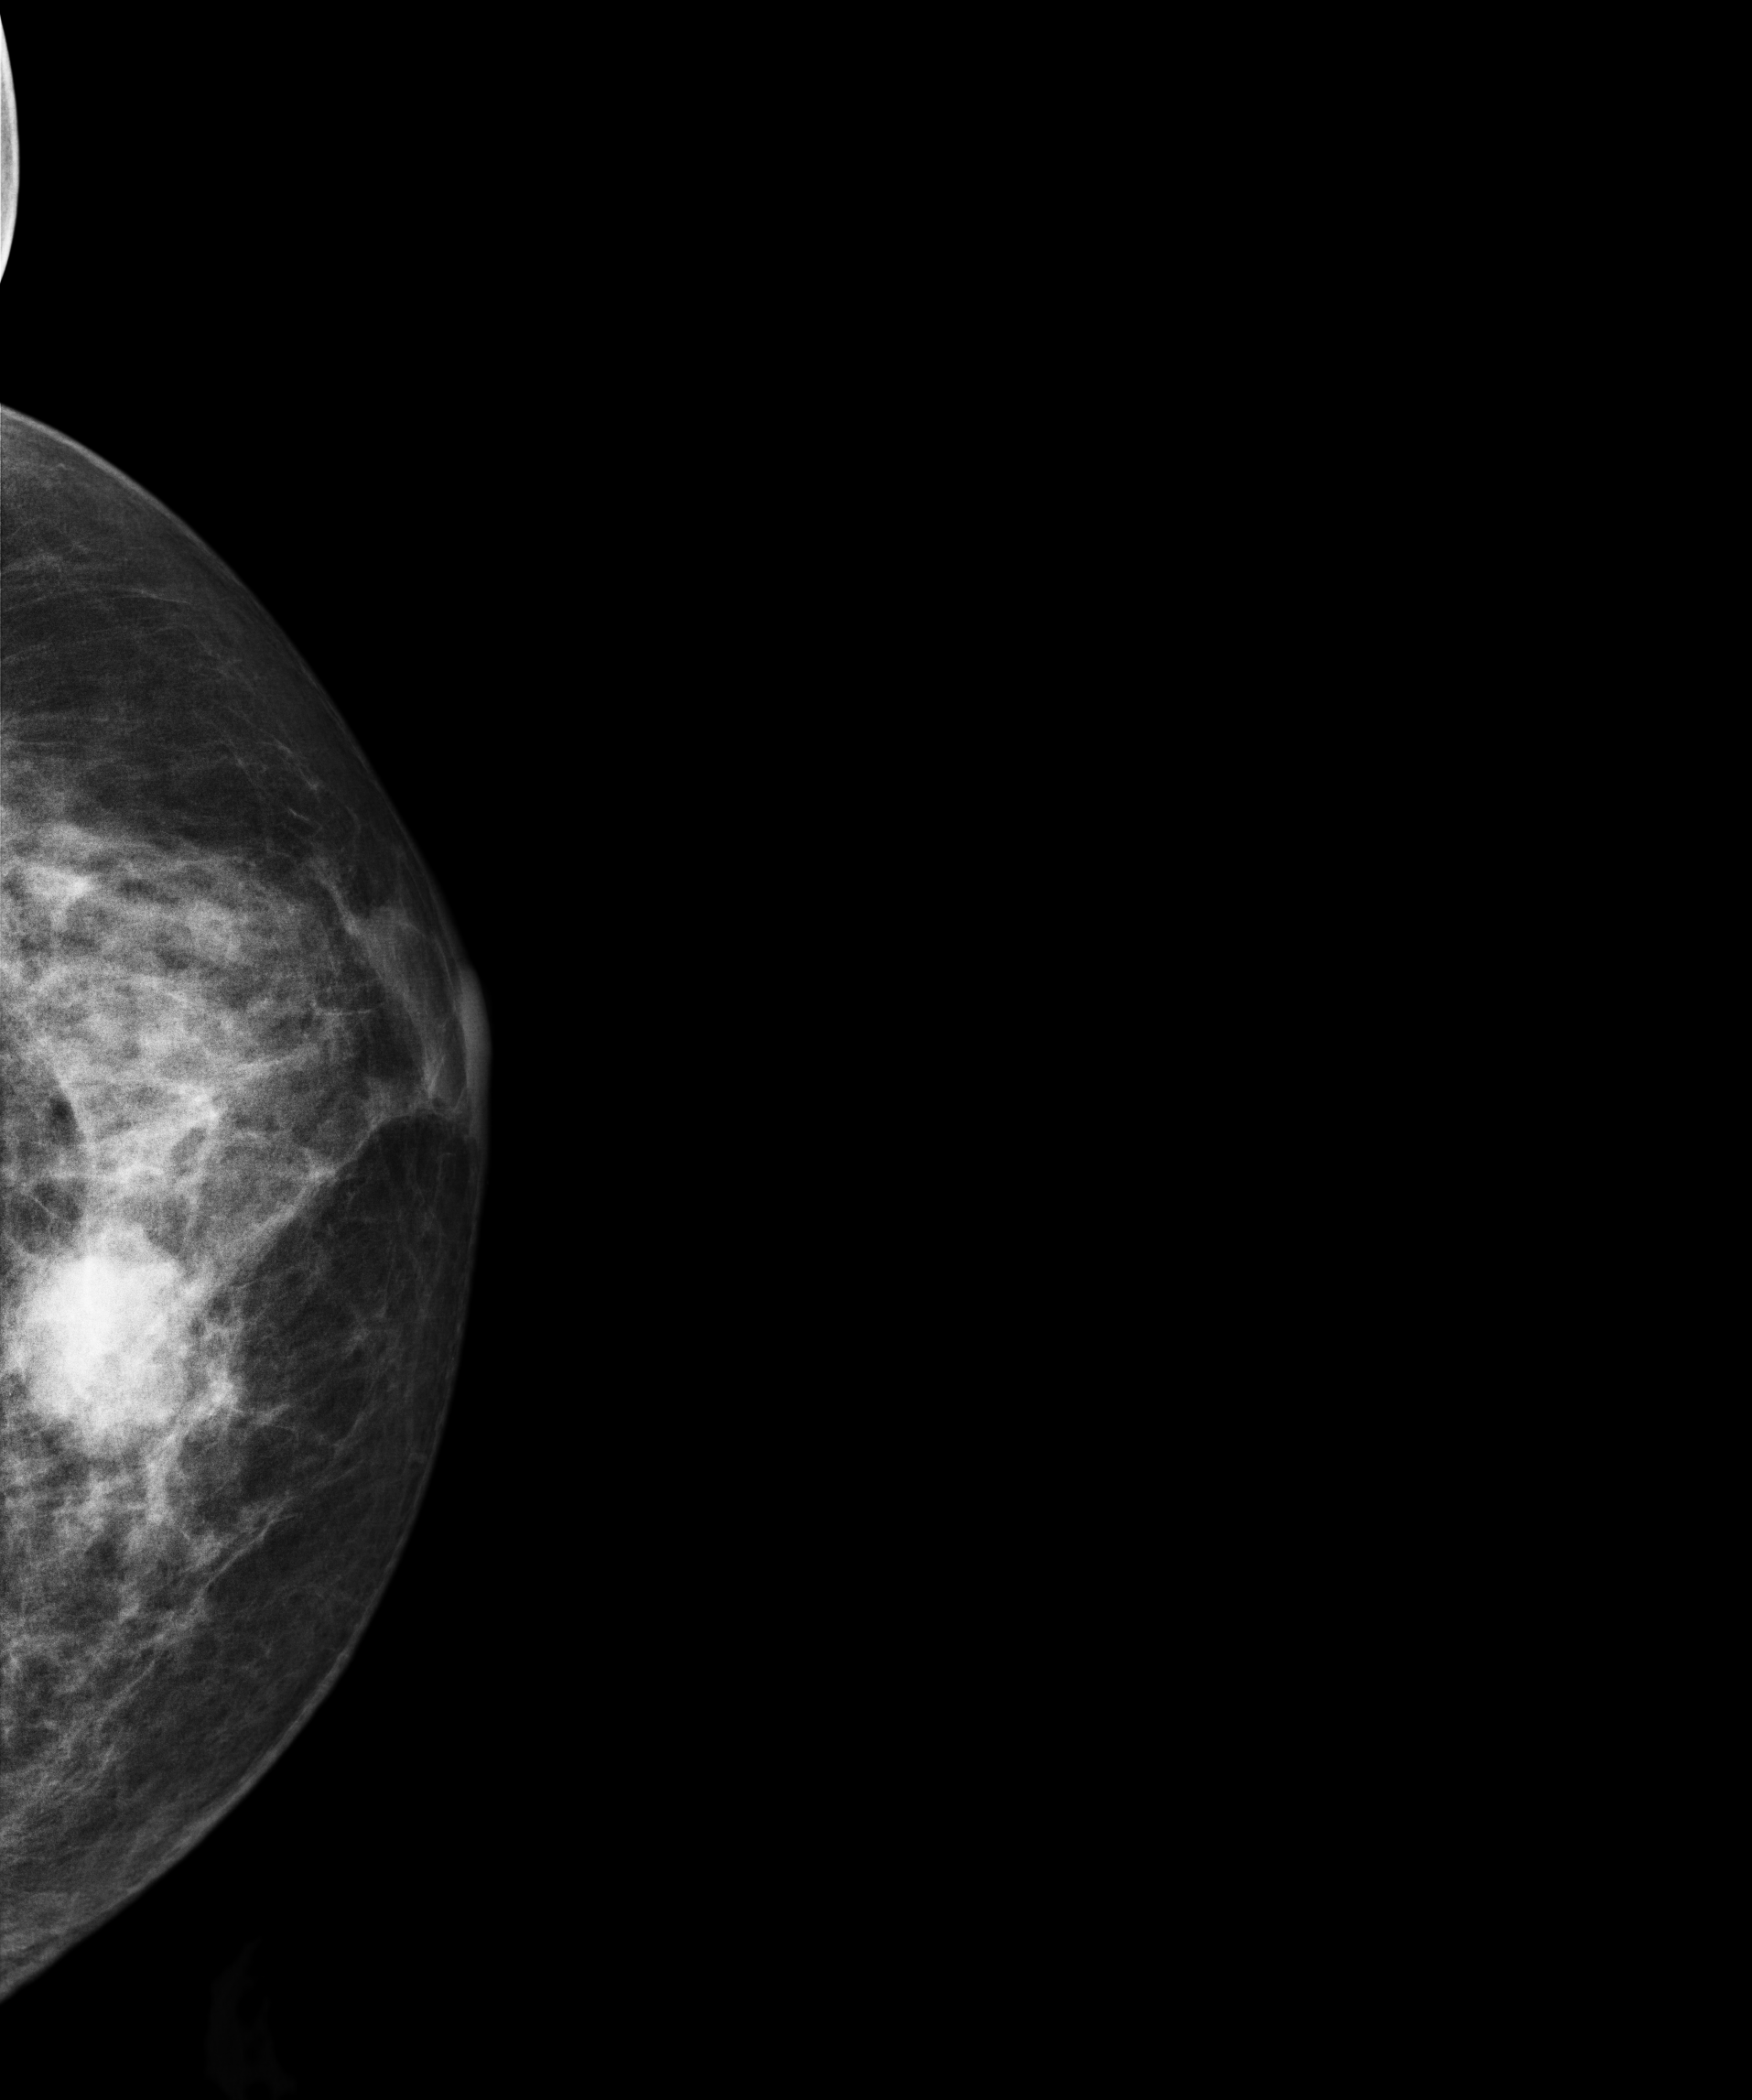
Digital mammography. Left breast, cranio-caudal projection. 56-year-old patient.
This breast has a mass, biopsy-proven malignant. Molecular subtype: triple-negative.